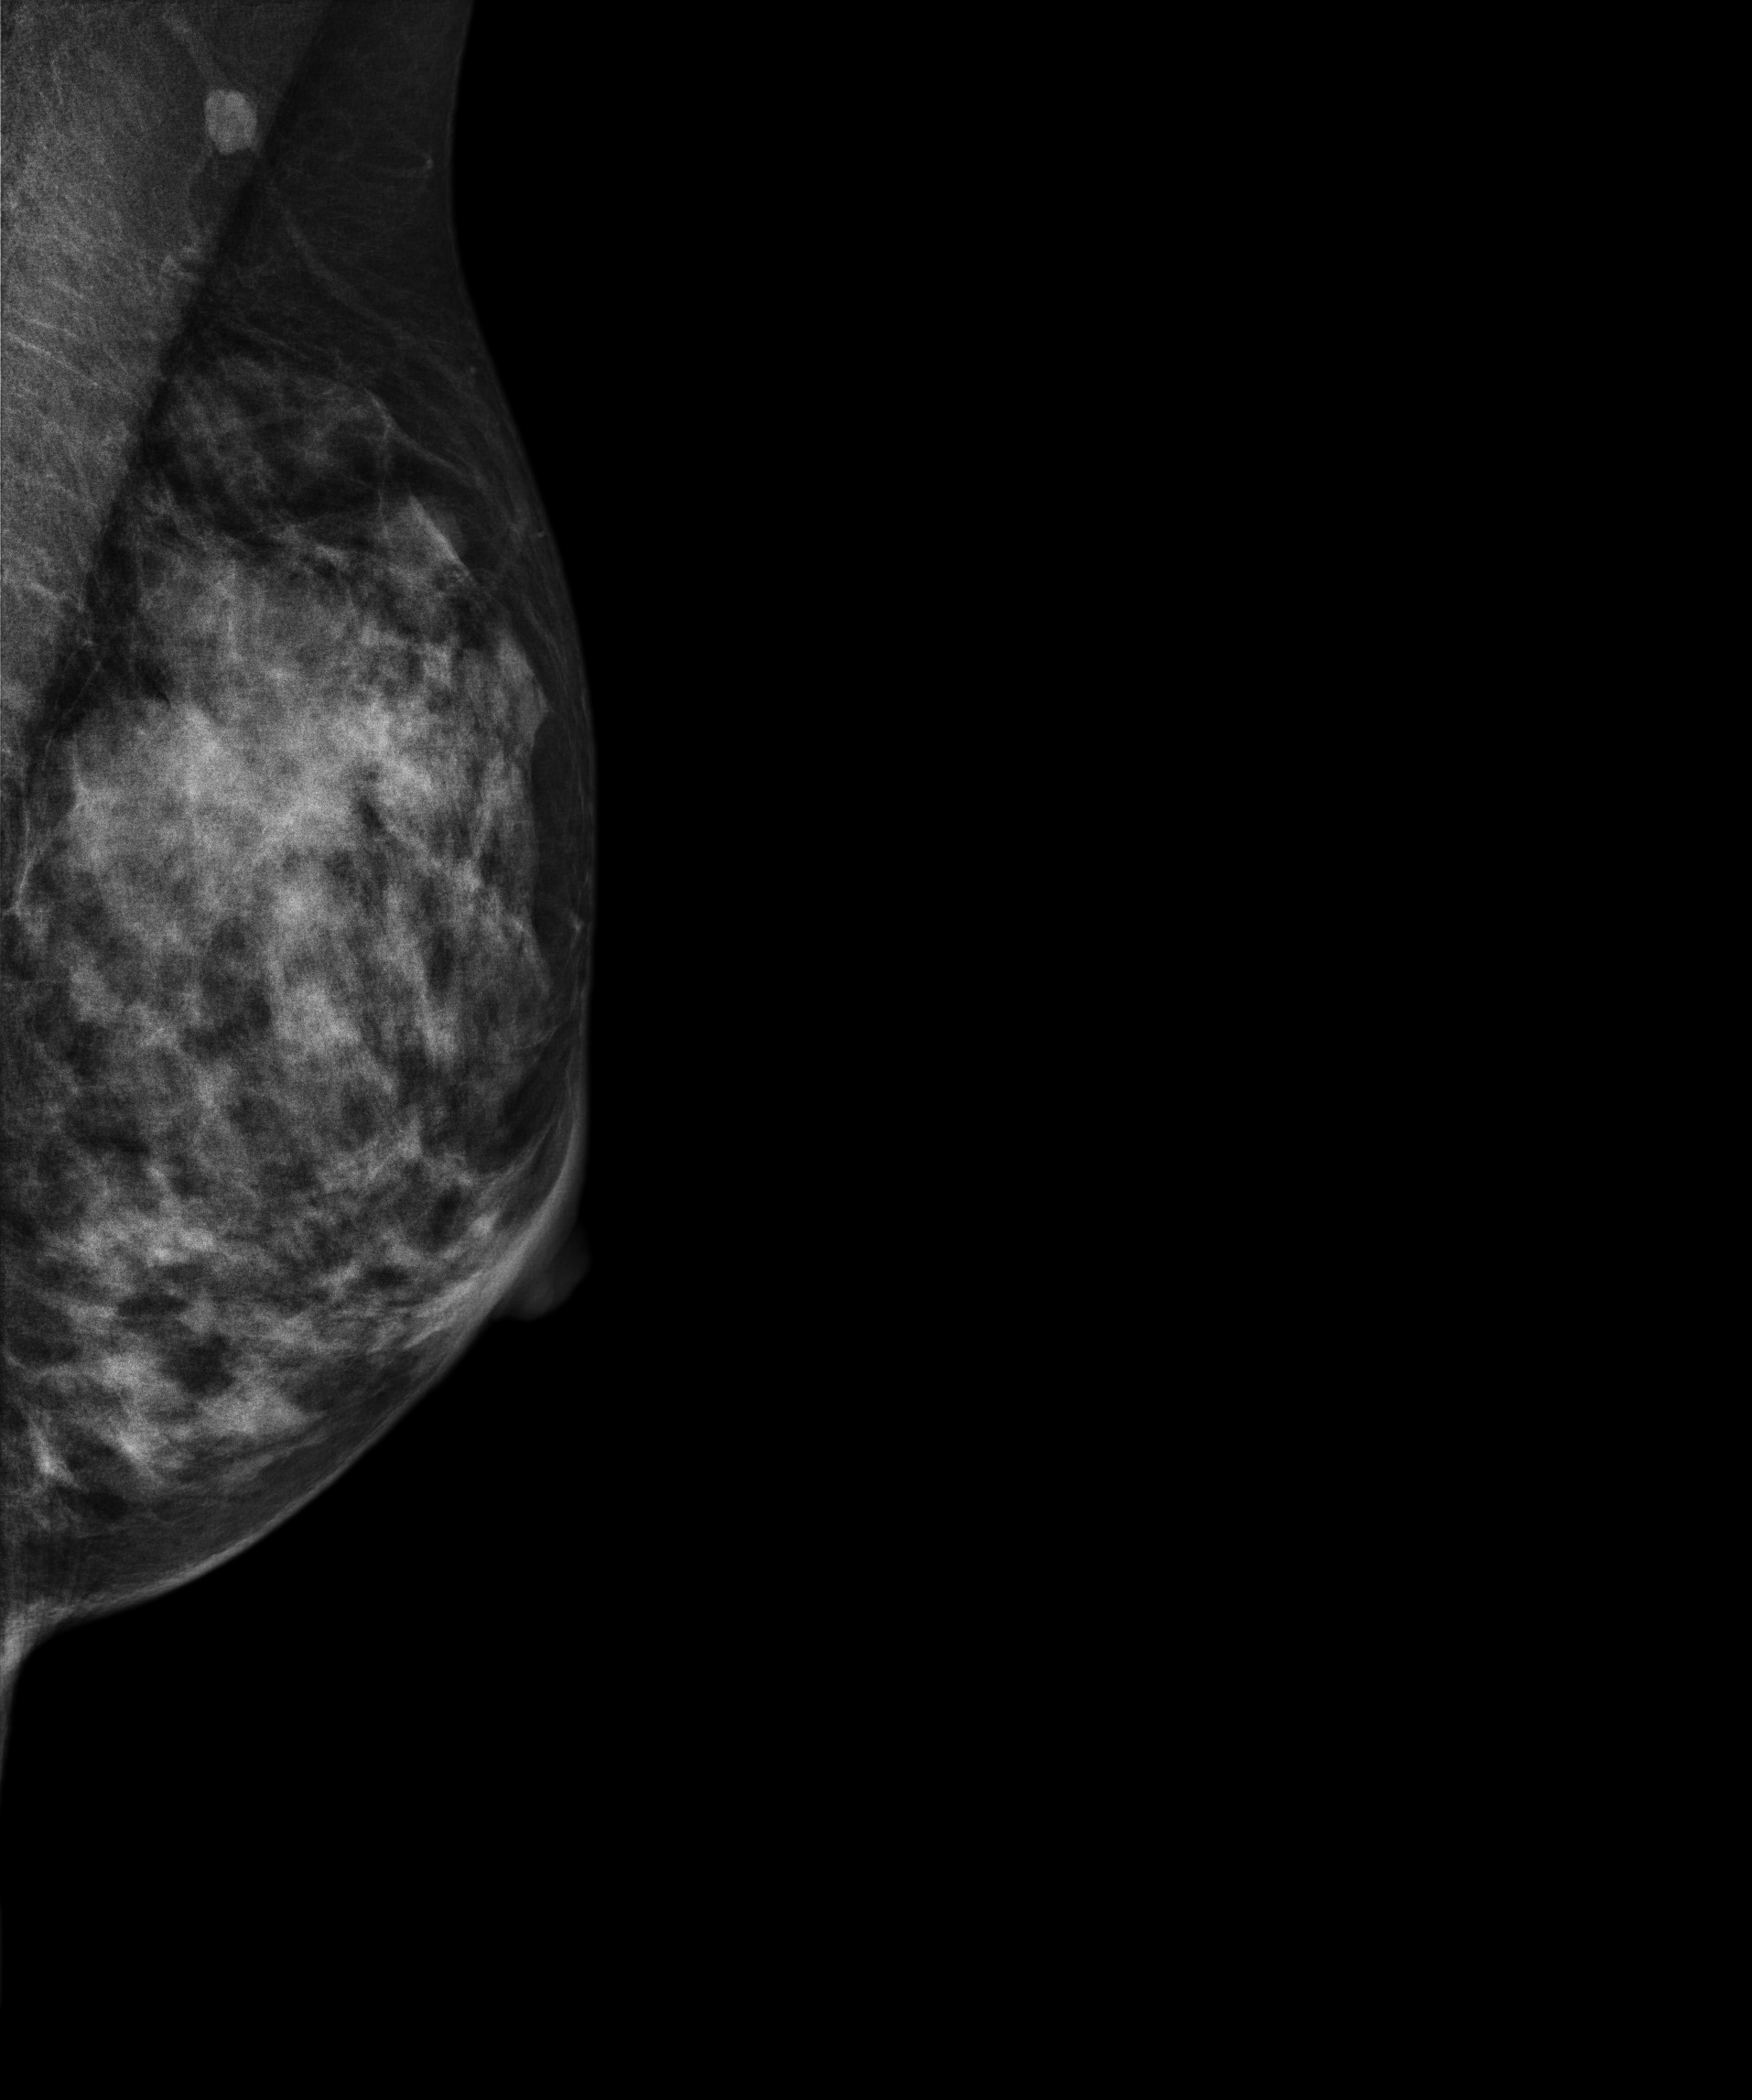
Mammogram — left MLO. Patient age 52.
This breast has a mass, histologically confirmed malignant. Molecular subtype: luminal B.